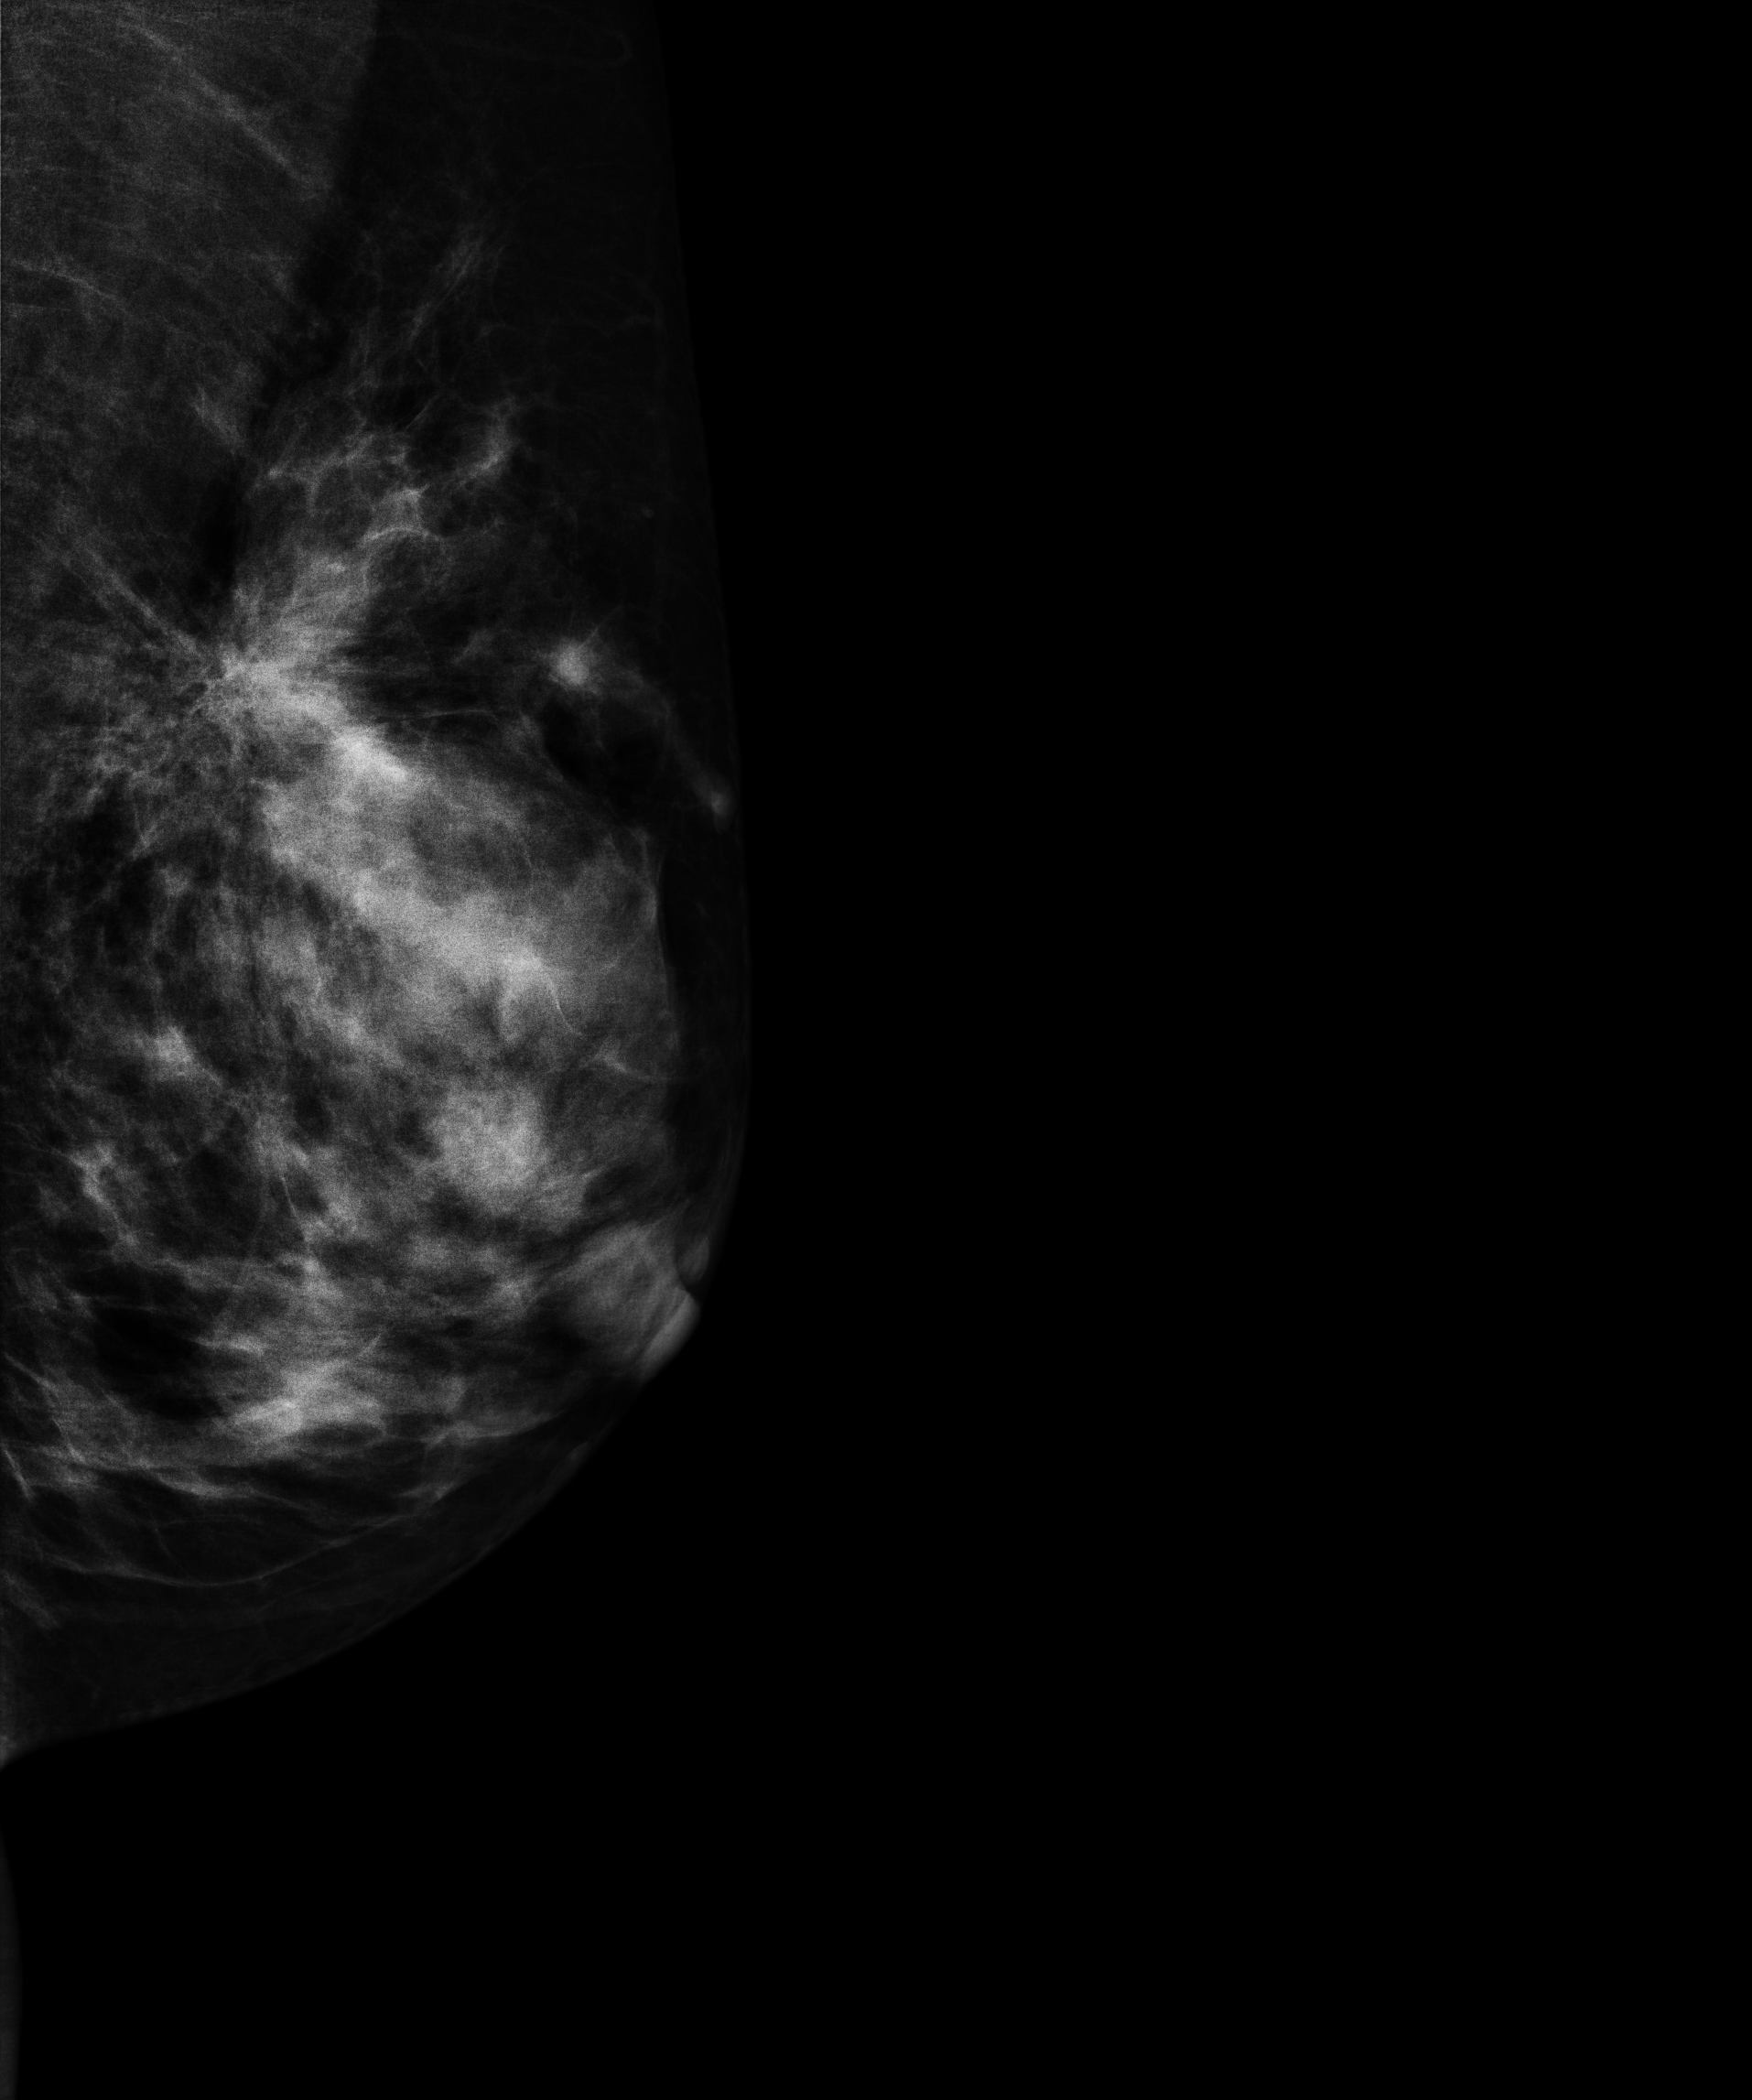
Digital mammography. Left breast, MLO projection. 49 y/o patient.
This breast has a mass, biopsy-confirmed malignant. Molecular subtype: triple-negative.